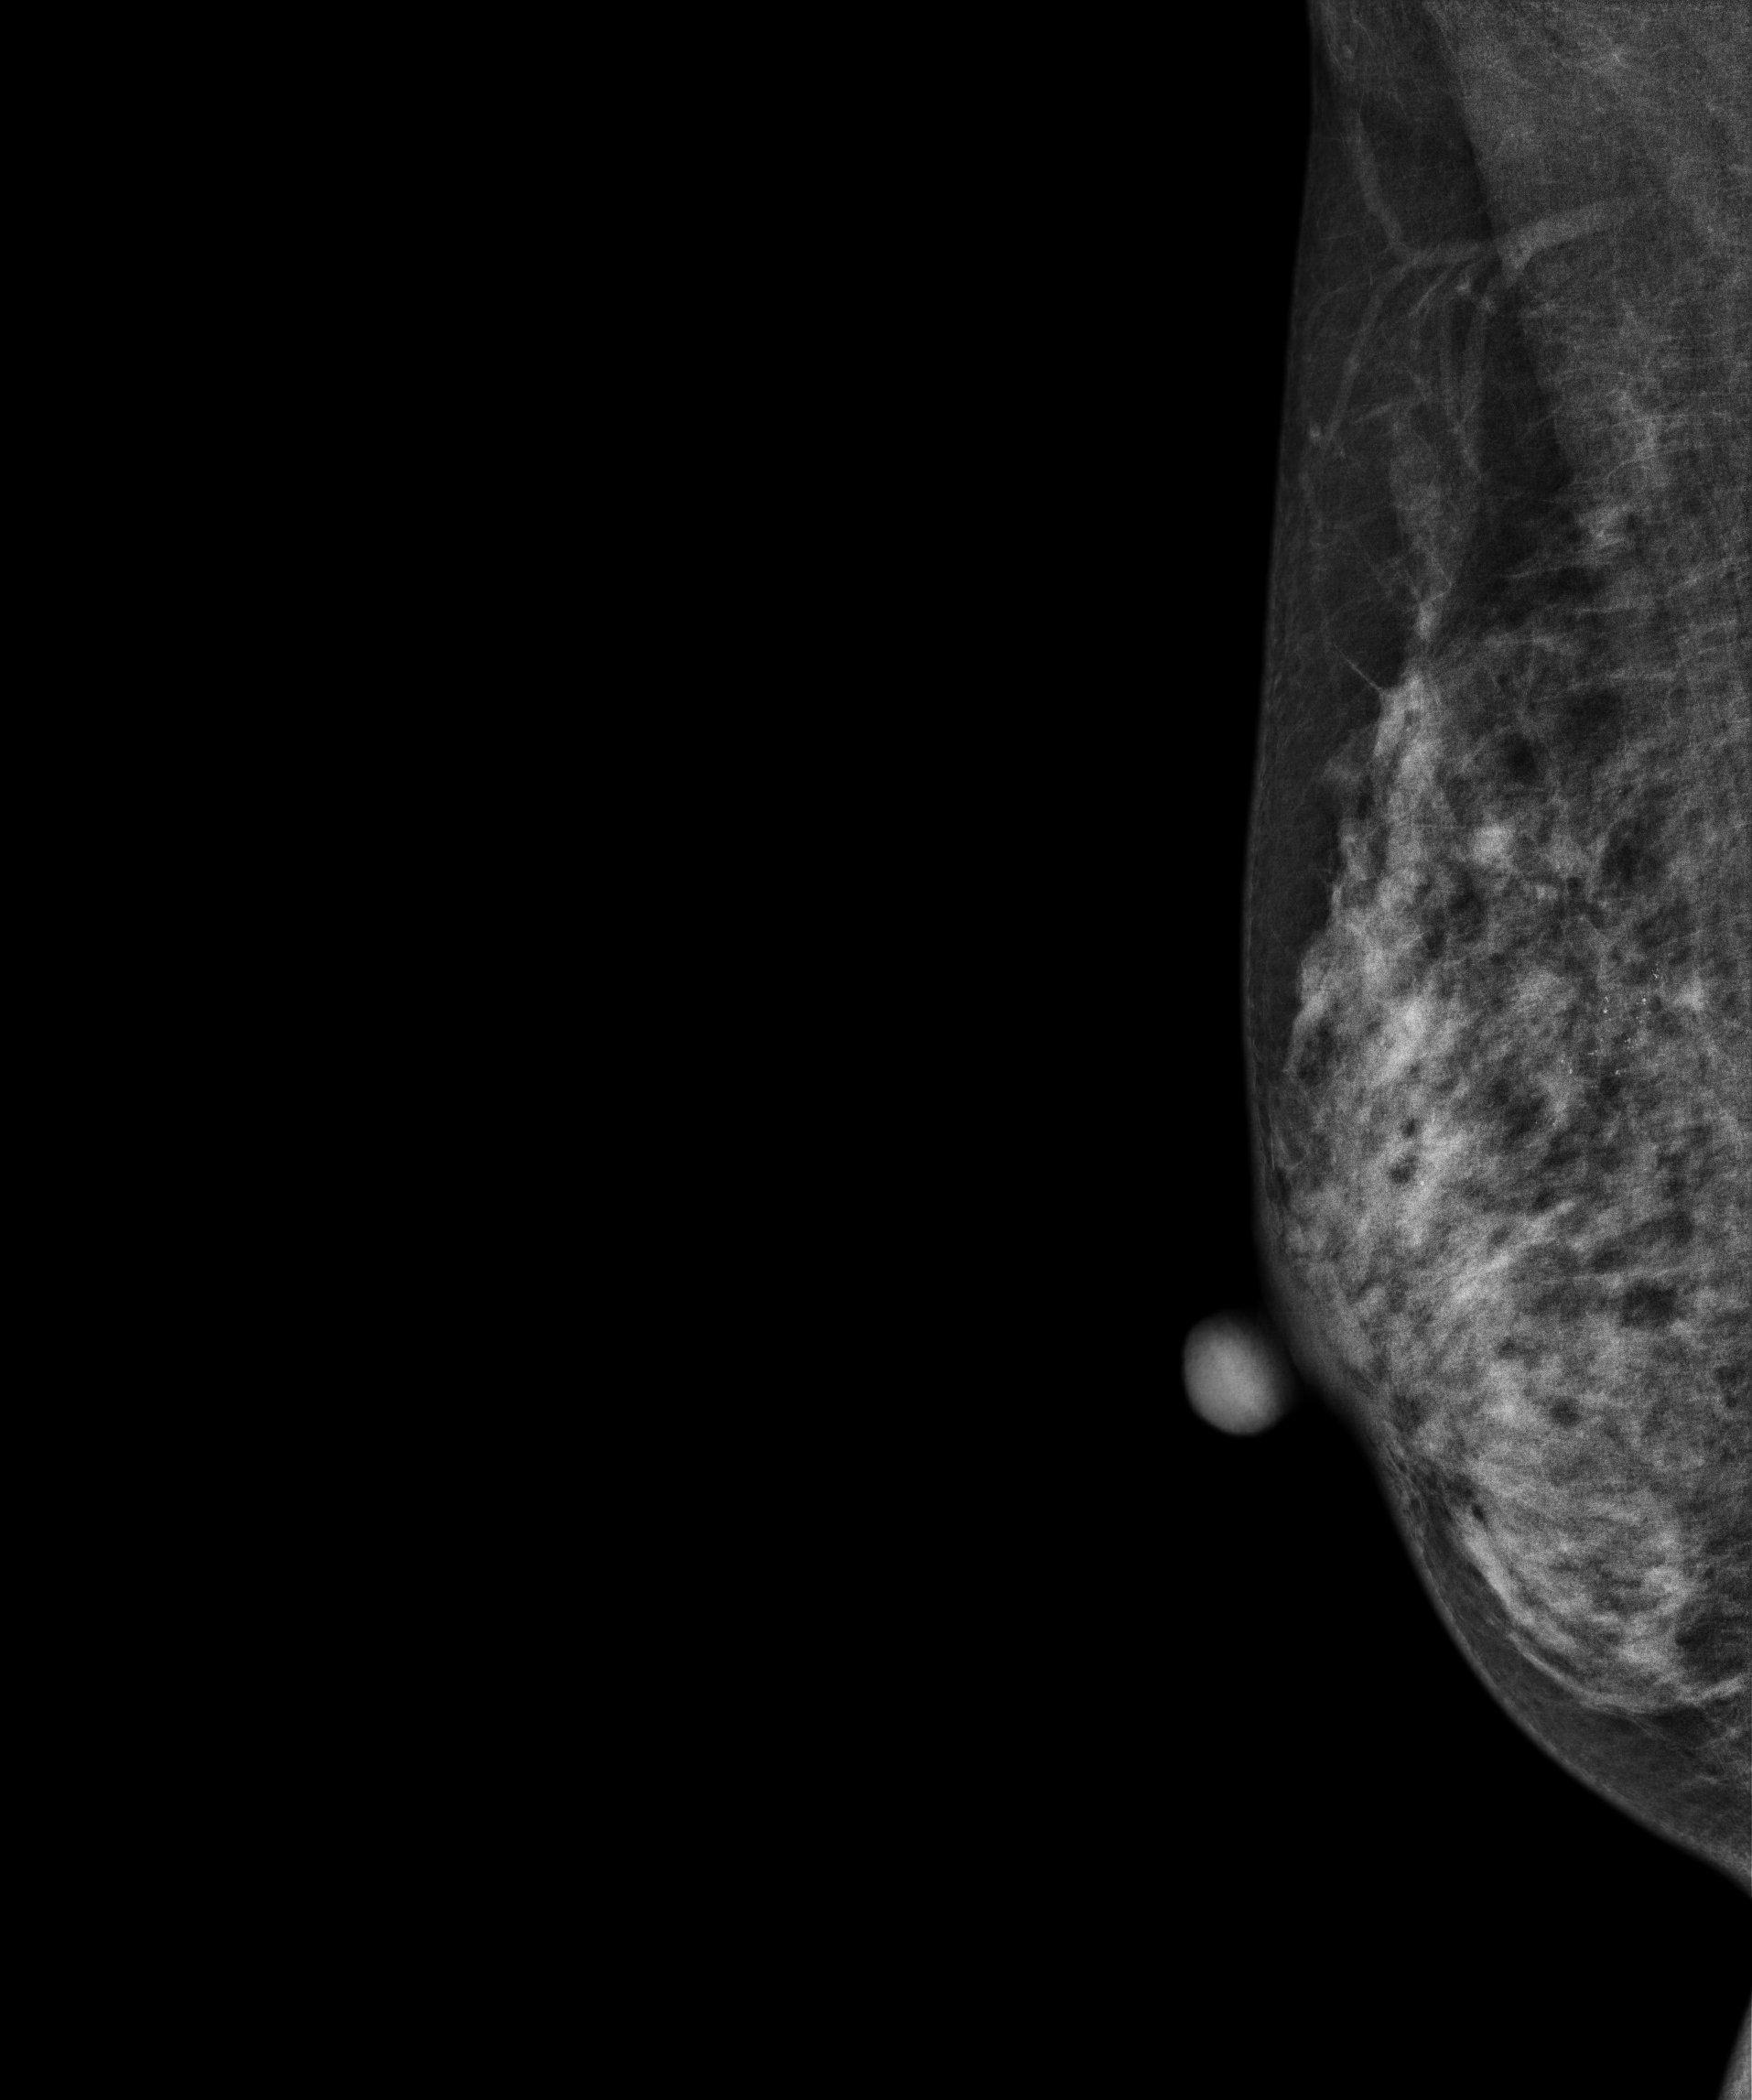
Mammogram, right breast, medio-lateral oblique view. 51 y/o patient.
This breast has calcifications, pathology-confirmed benign.